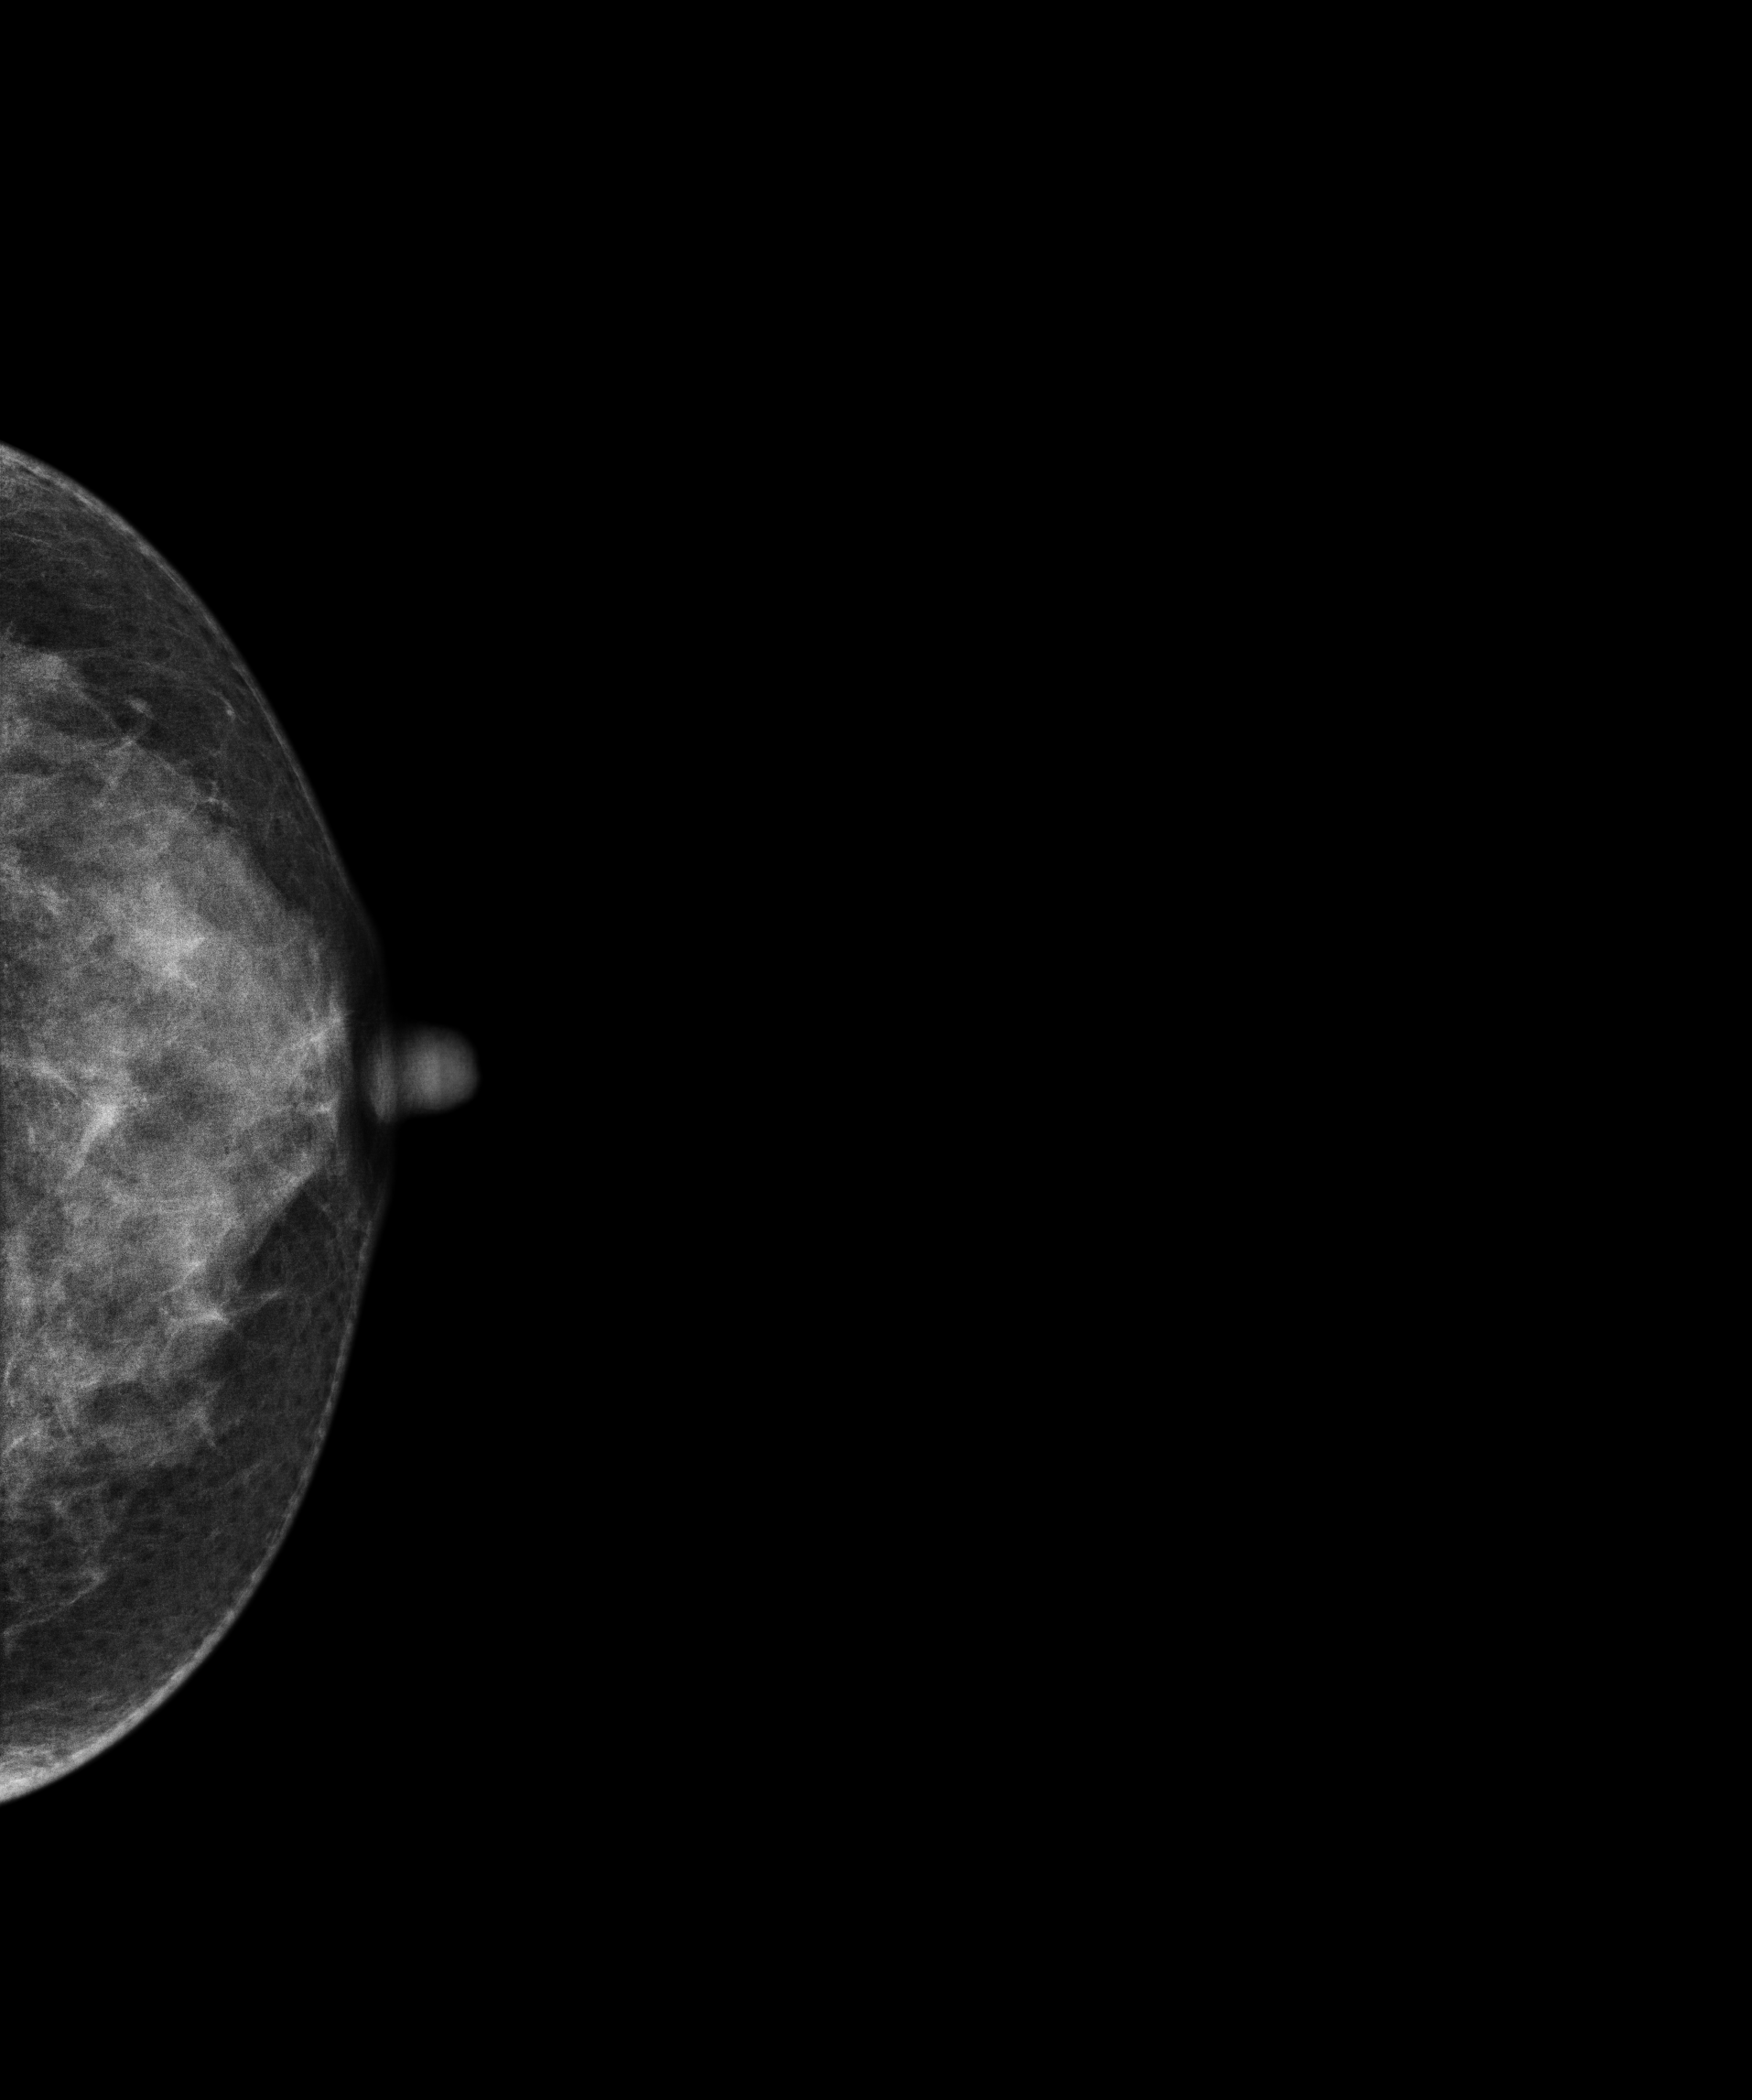
Left-breast mammogram, cranio-caudal. Patient age 51.
Contralateral breast — no documented abnormality on this side.